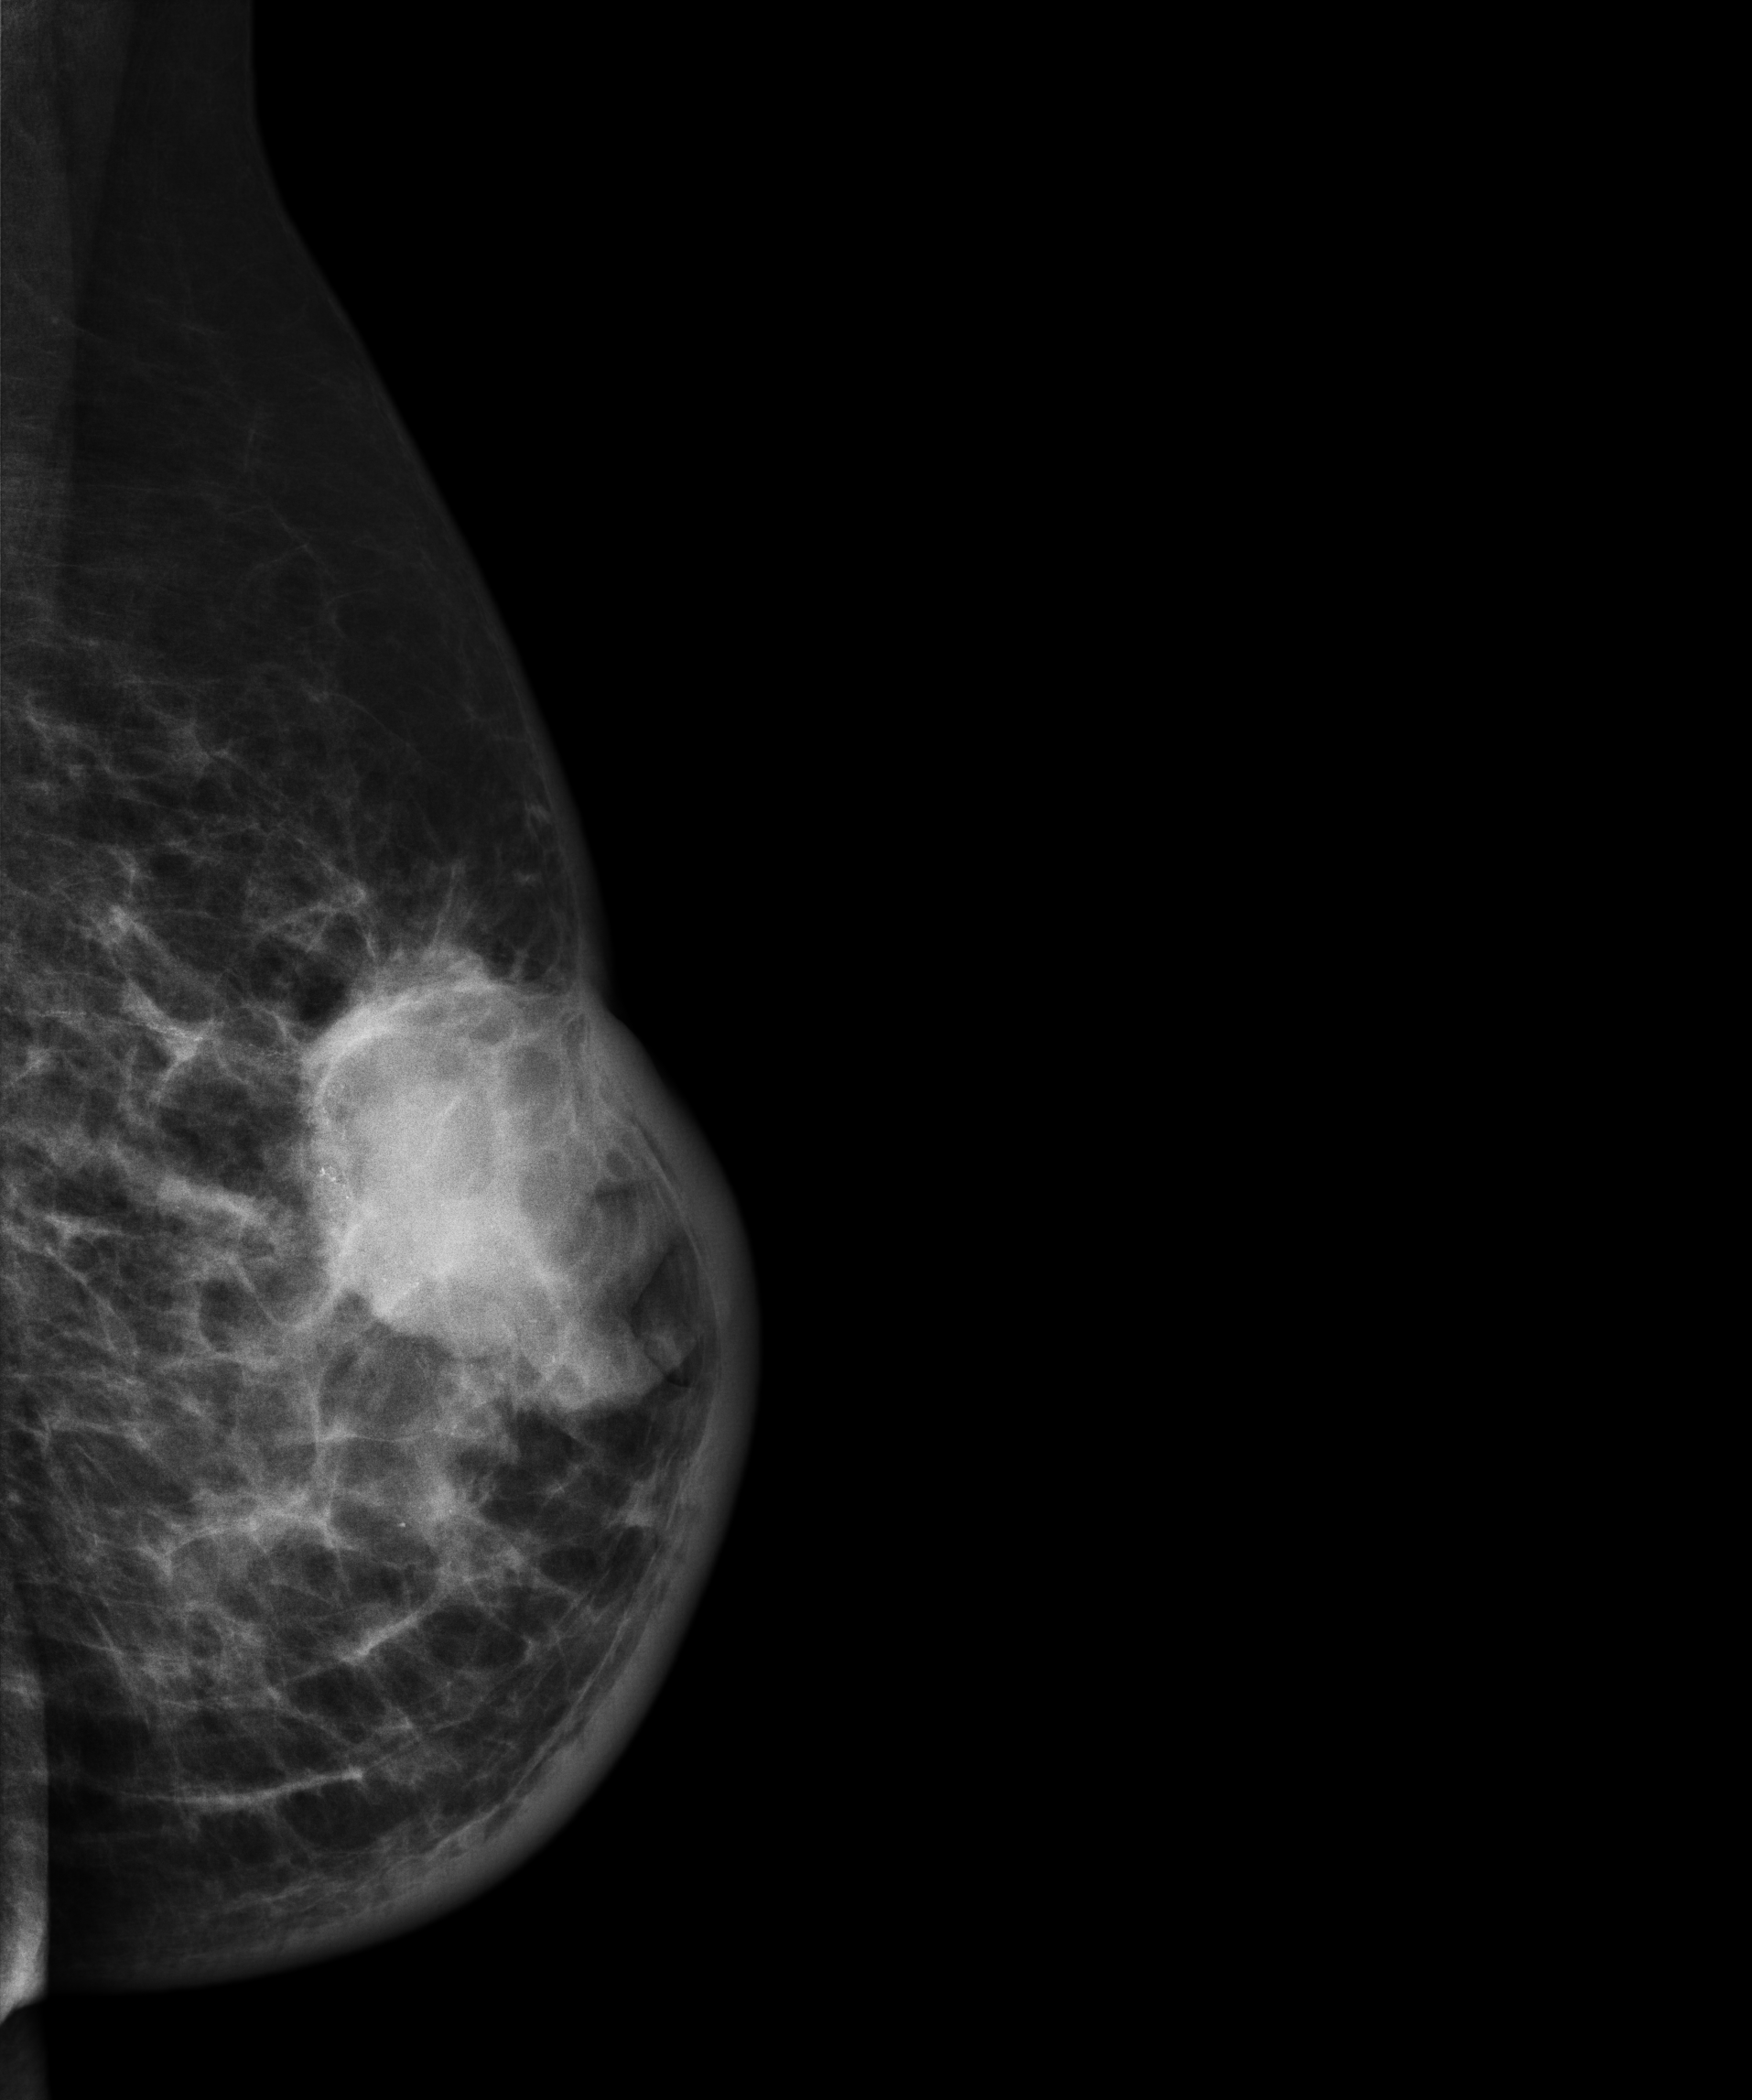
Medio-lateral oblique mammogram of the left breast. Patient age 60.
This breast has a mass and calcifications, pathology-confirmed malignant. Molecular subtype: HER2-enriched.